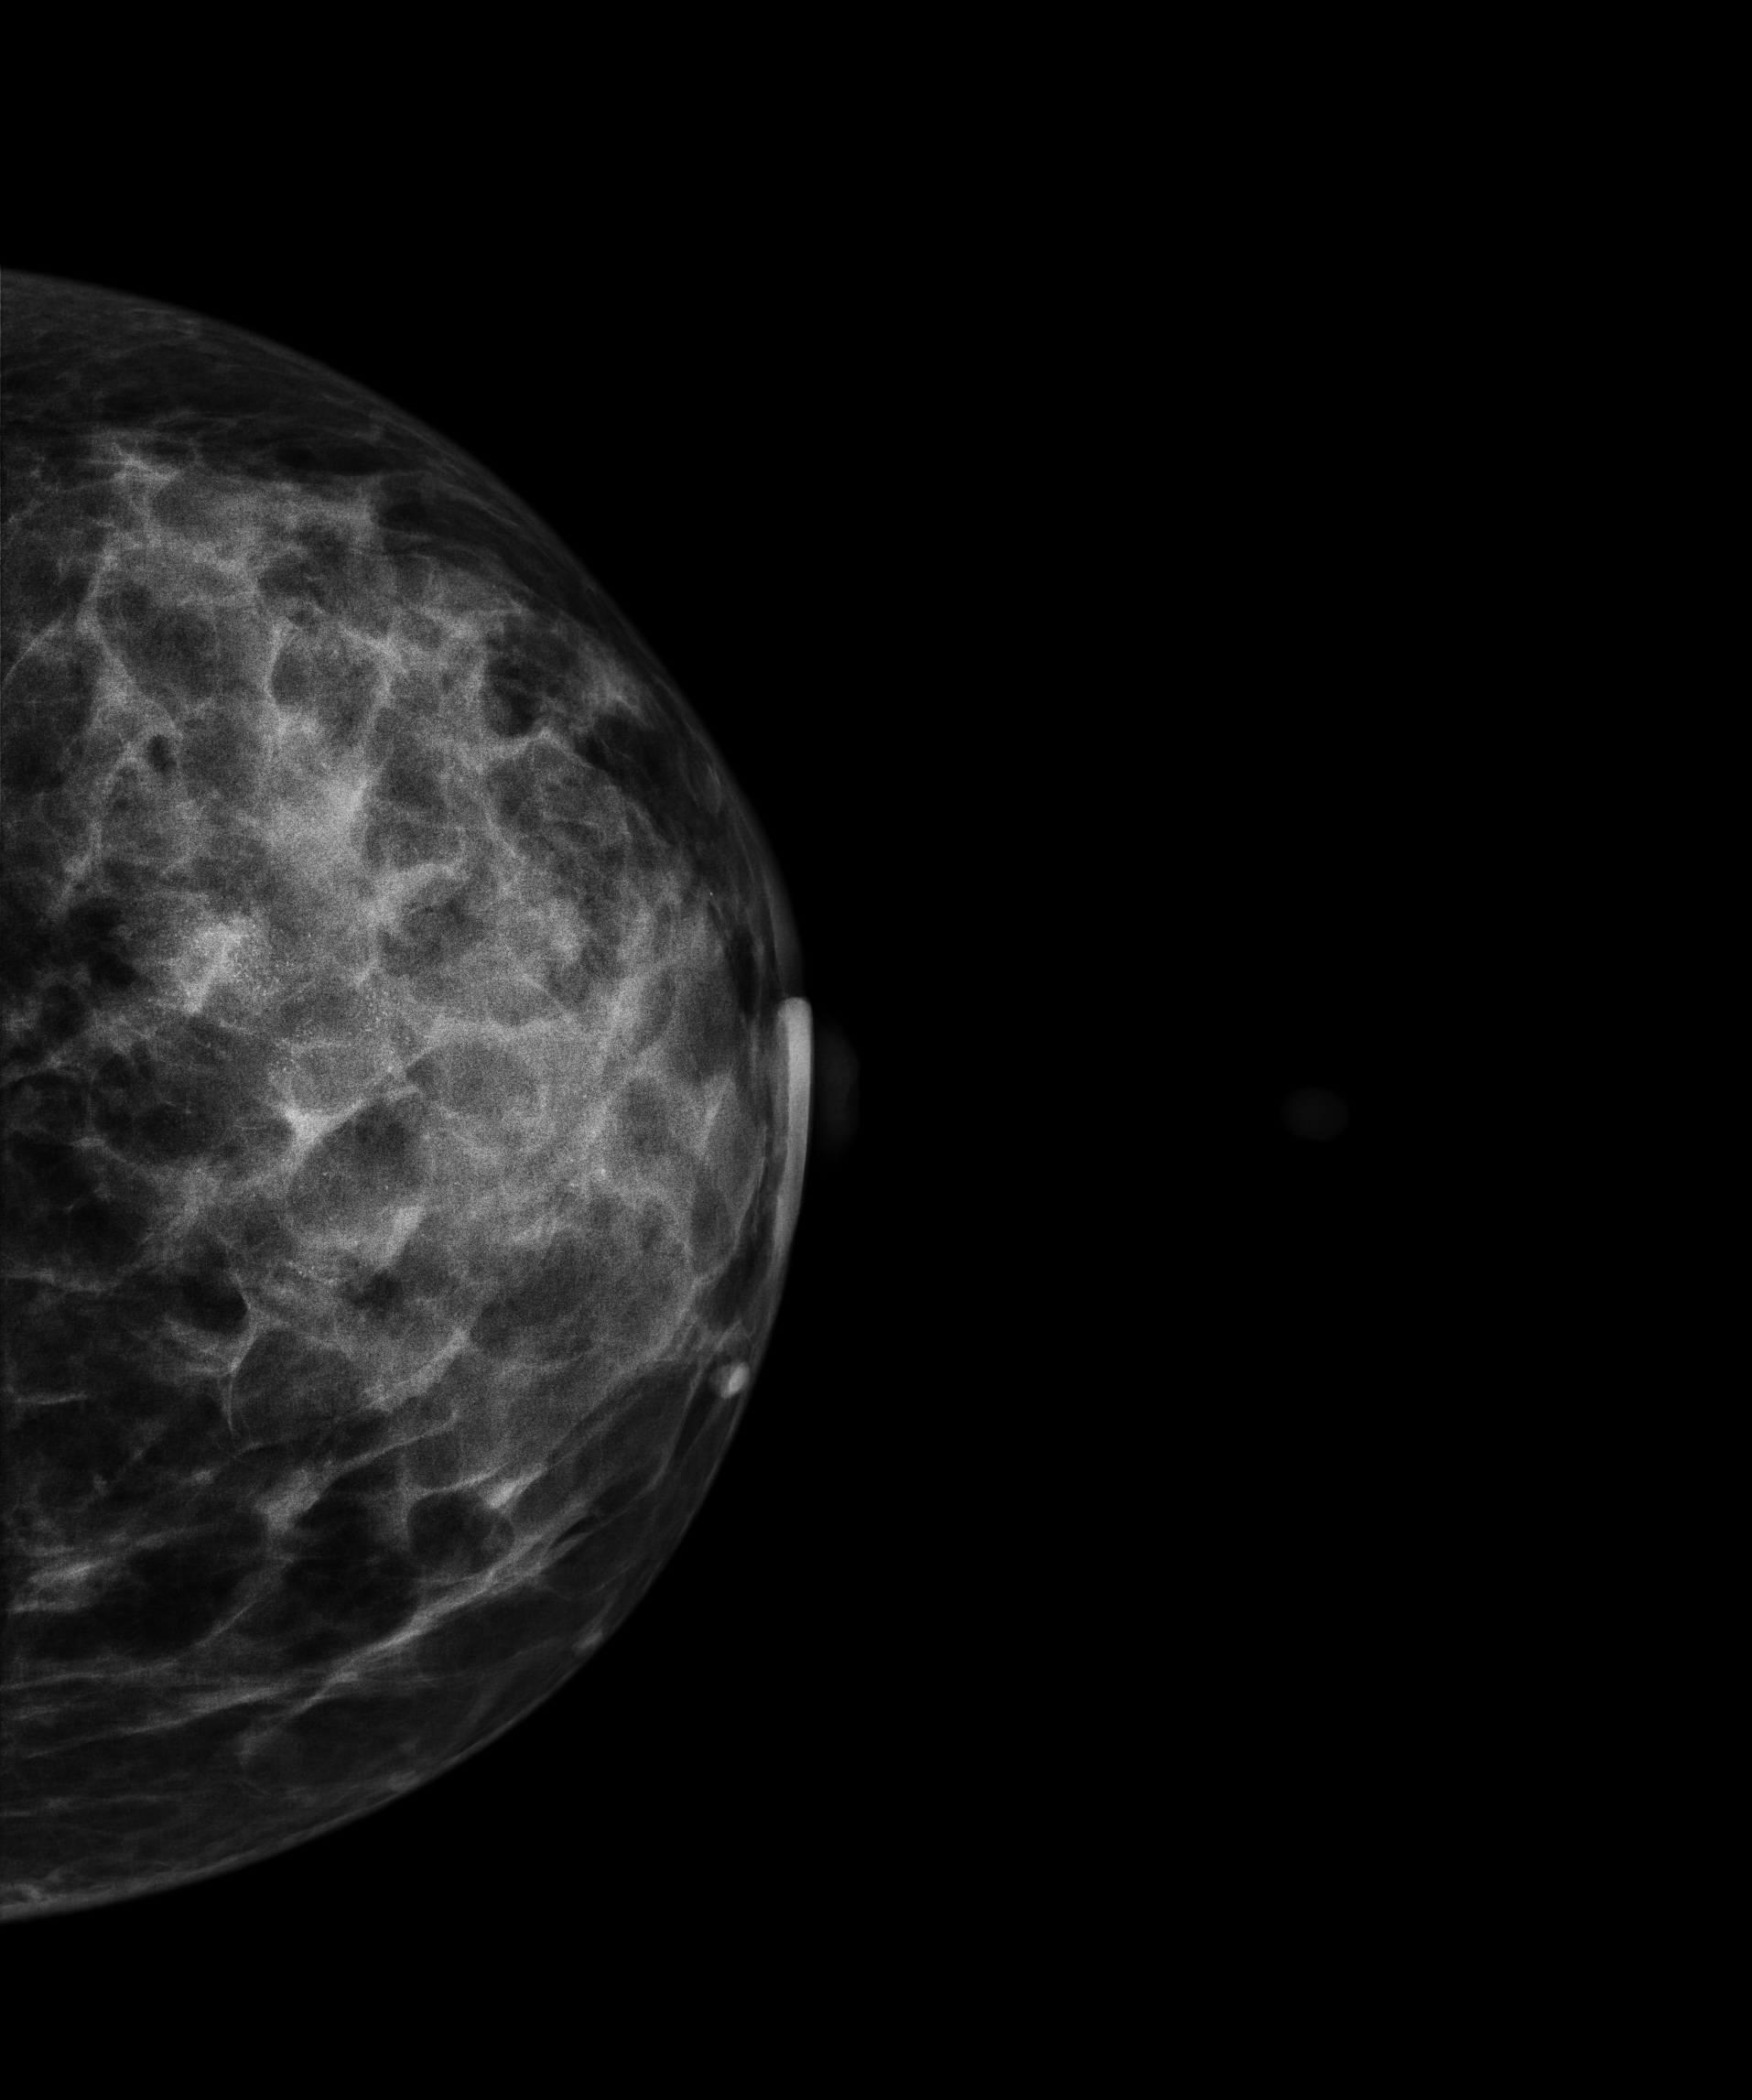
Digital mammography. Left breast, cranio-caudal projection. Patient age 50.
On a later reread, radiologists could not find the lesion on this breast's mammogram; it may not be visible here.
This breast has calcifications, pathology-confirmed malignant.